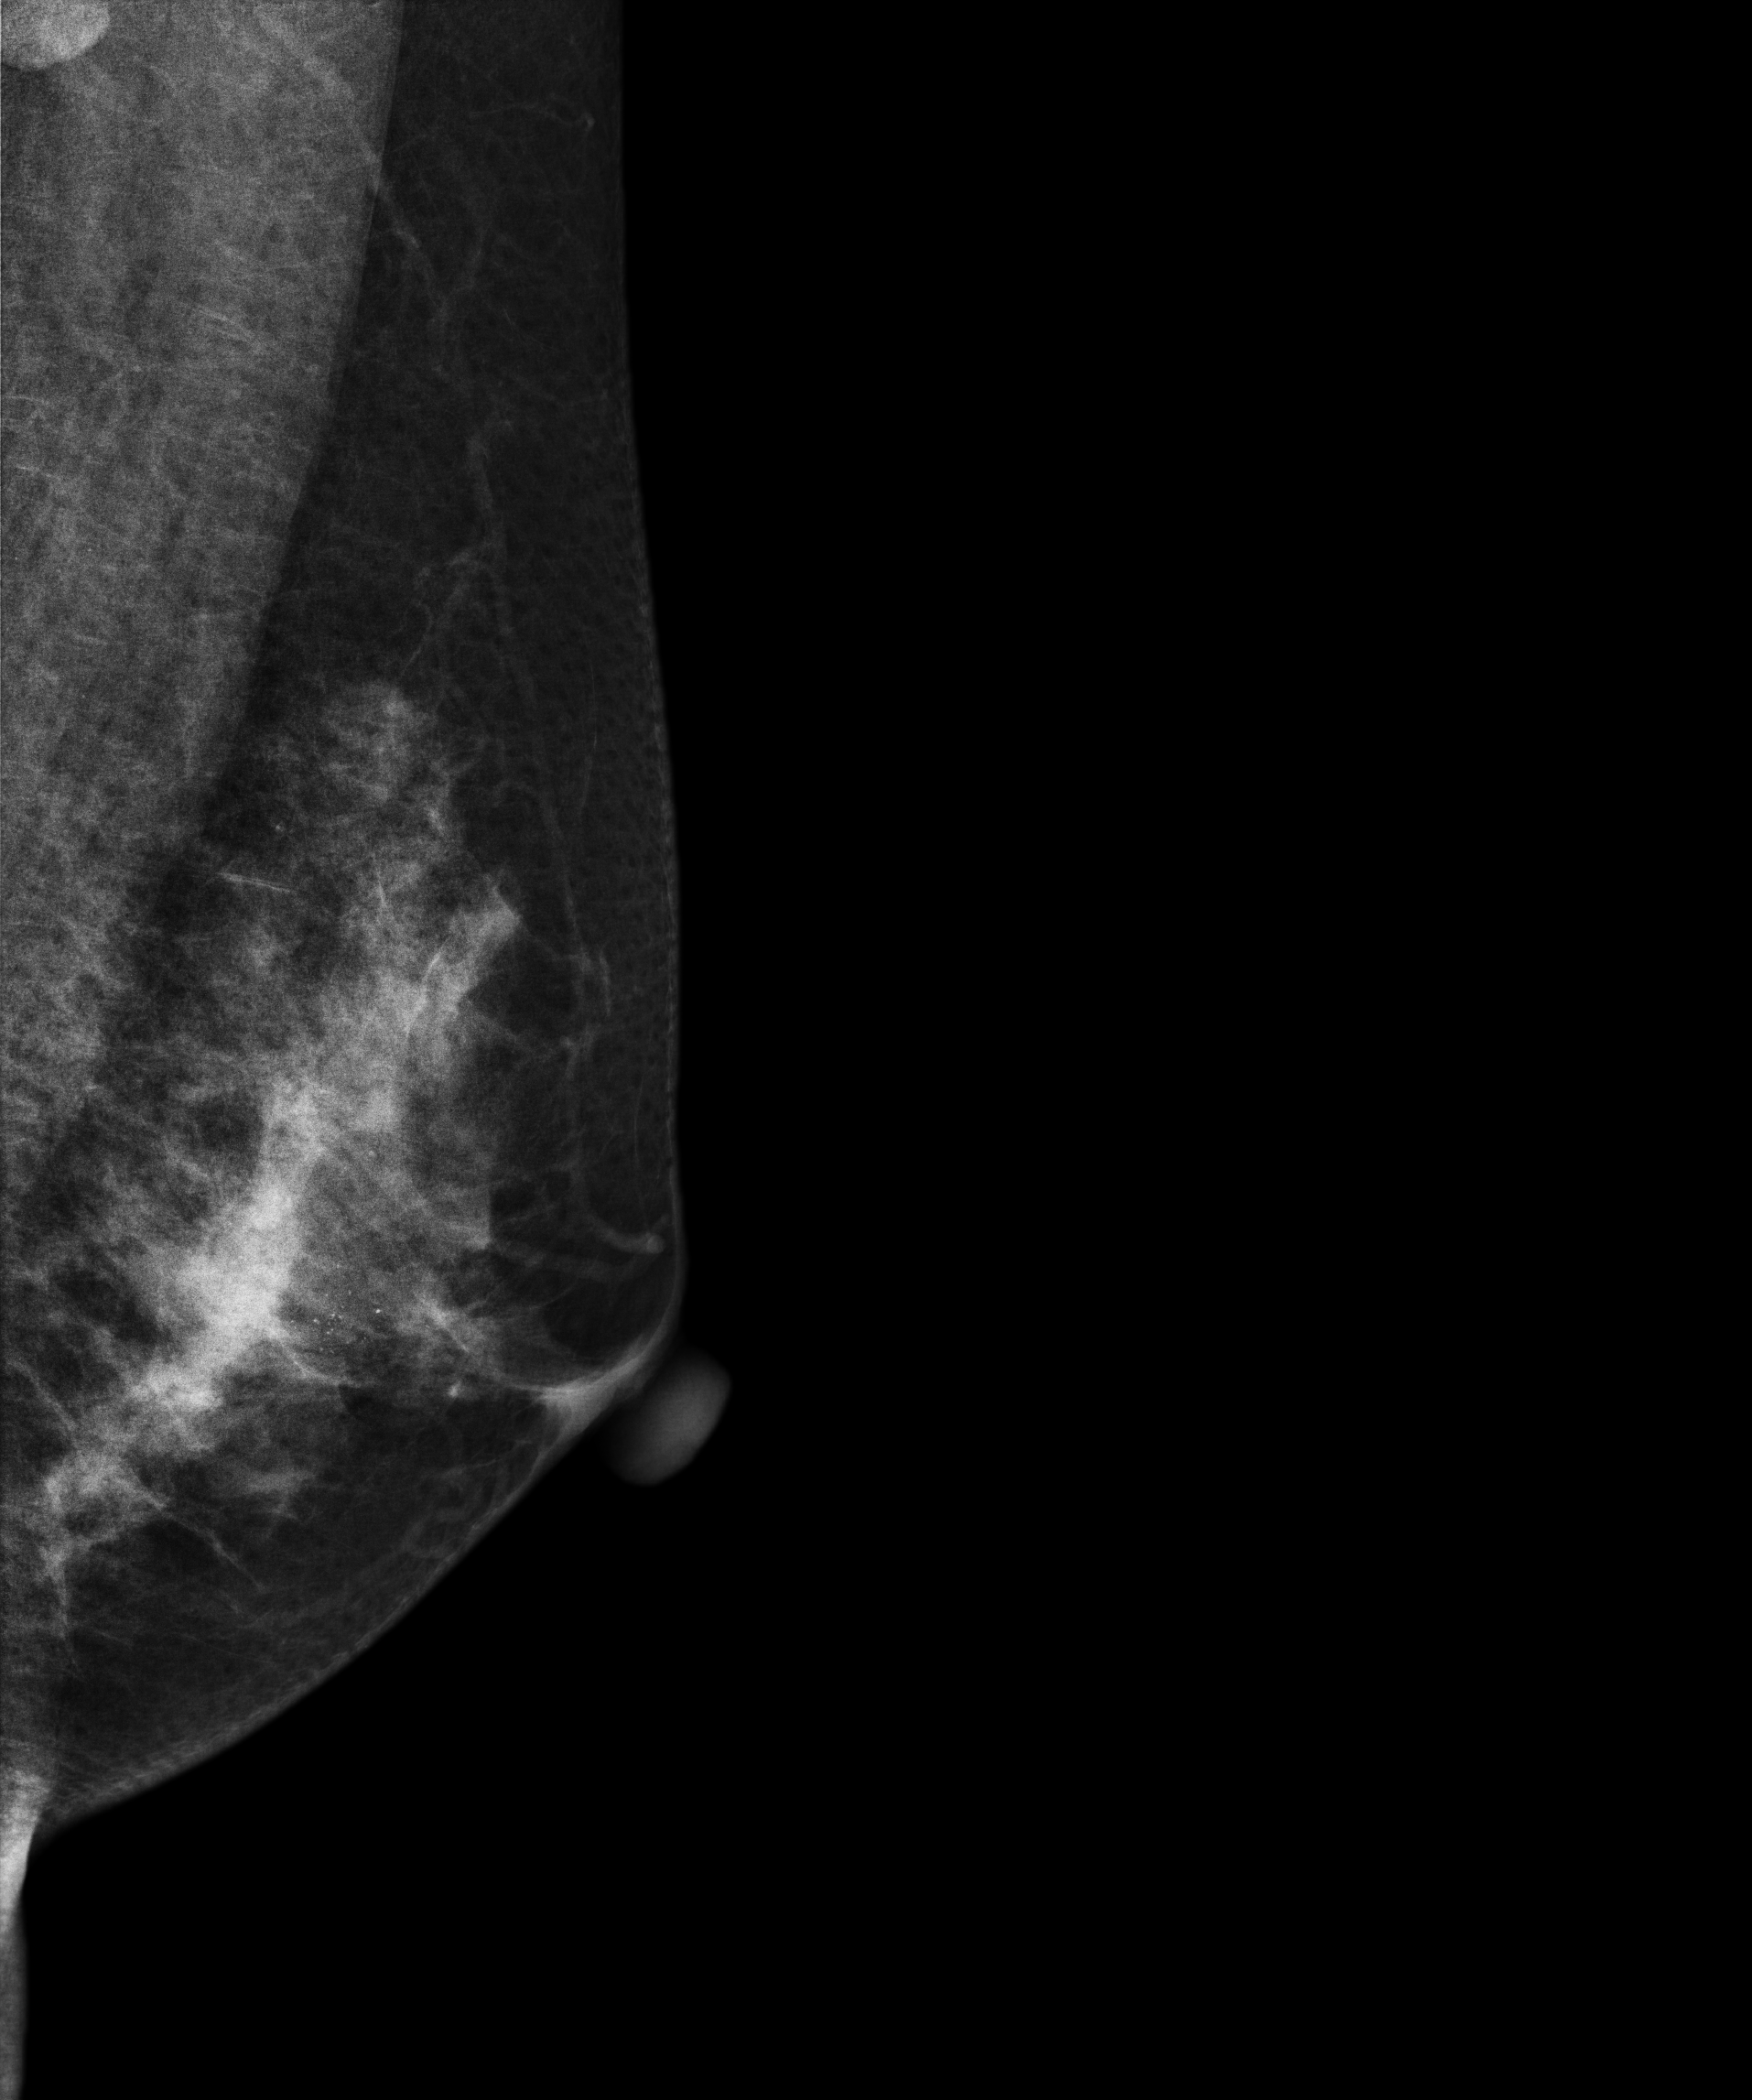
Digital mammography. Left breast, medio-lateral oblique projection. 53 y/o patient.
This breast has calcifications, biopsy-confirmed malignant. Molecular subtype: luminal B.